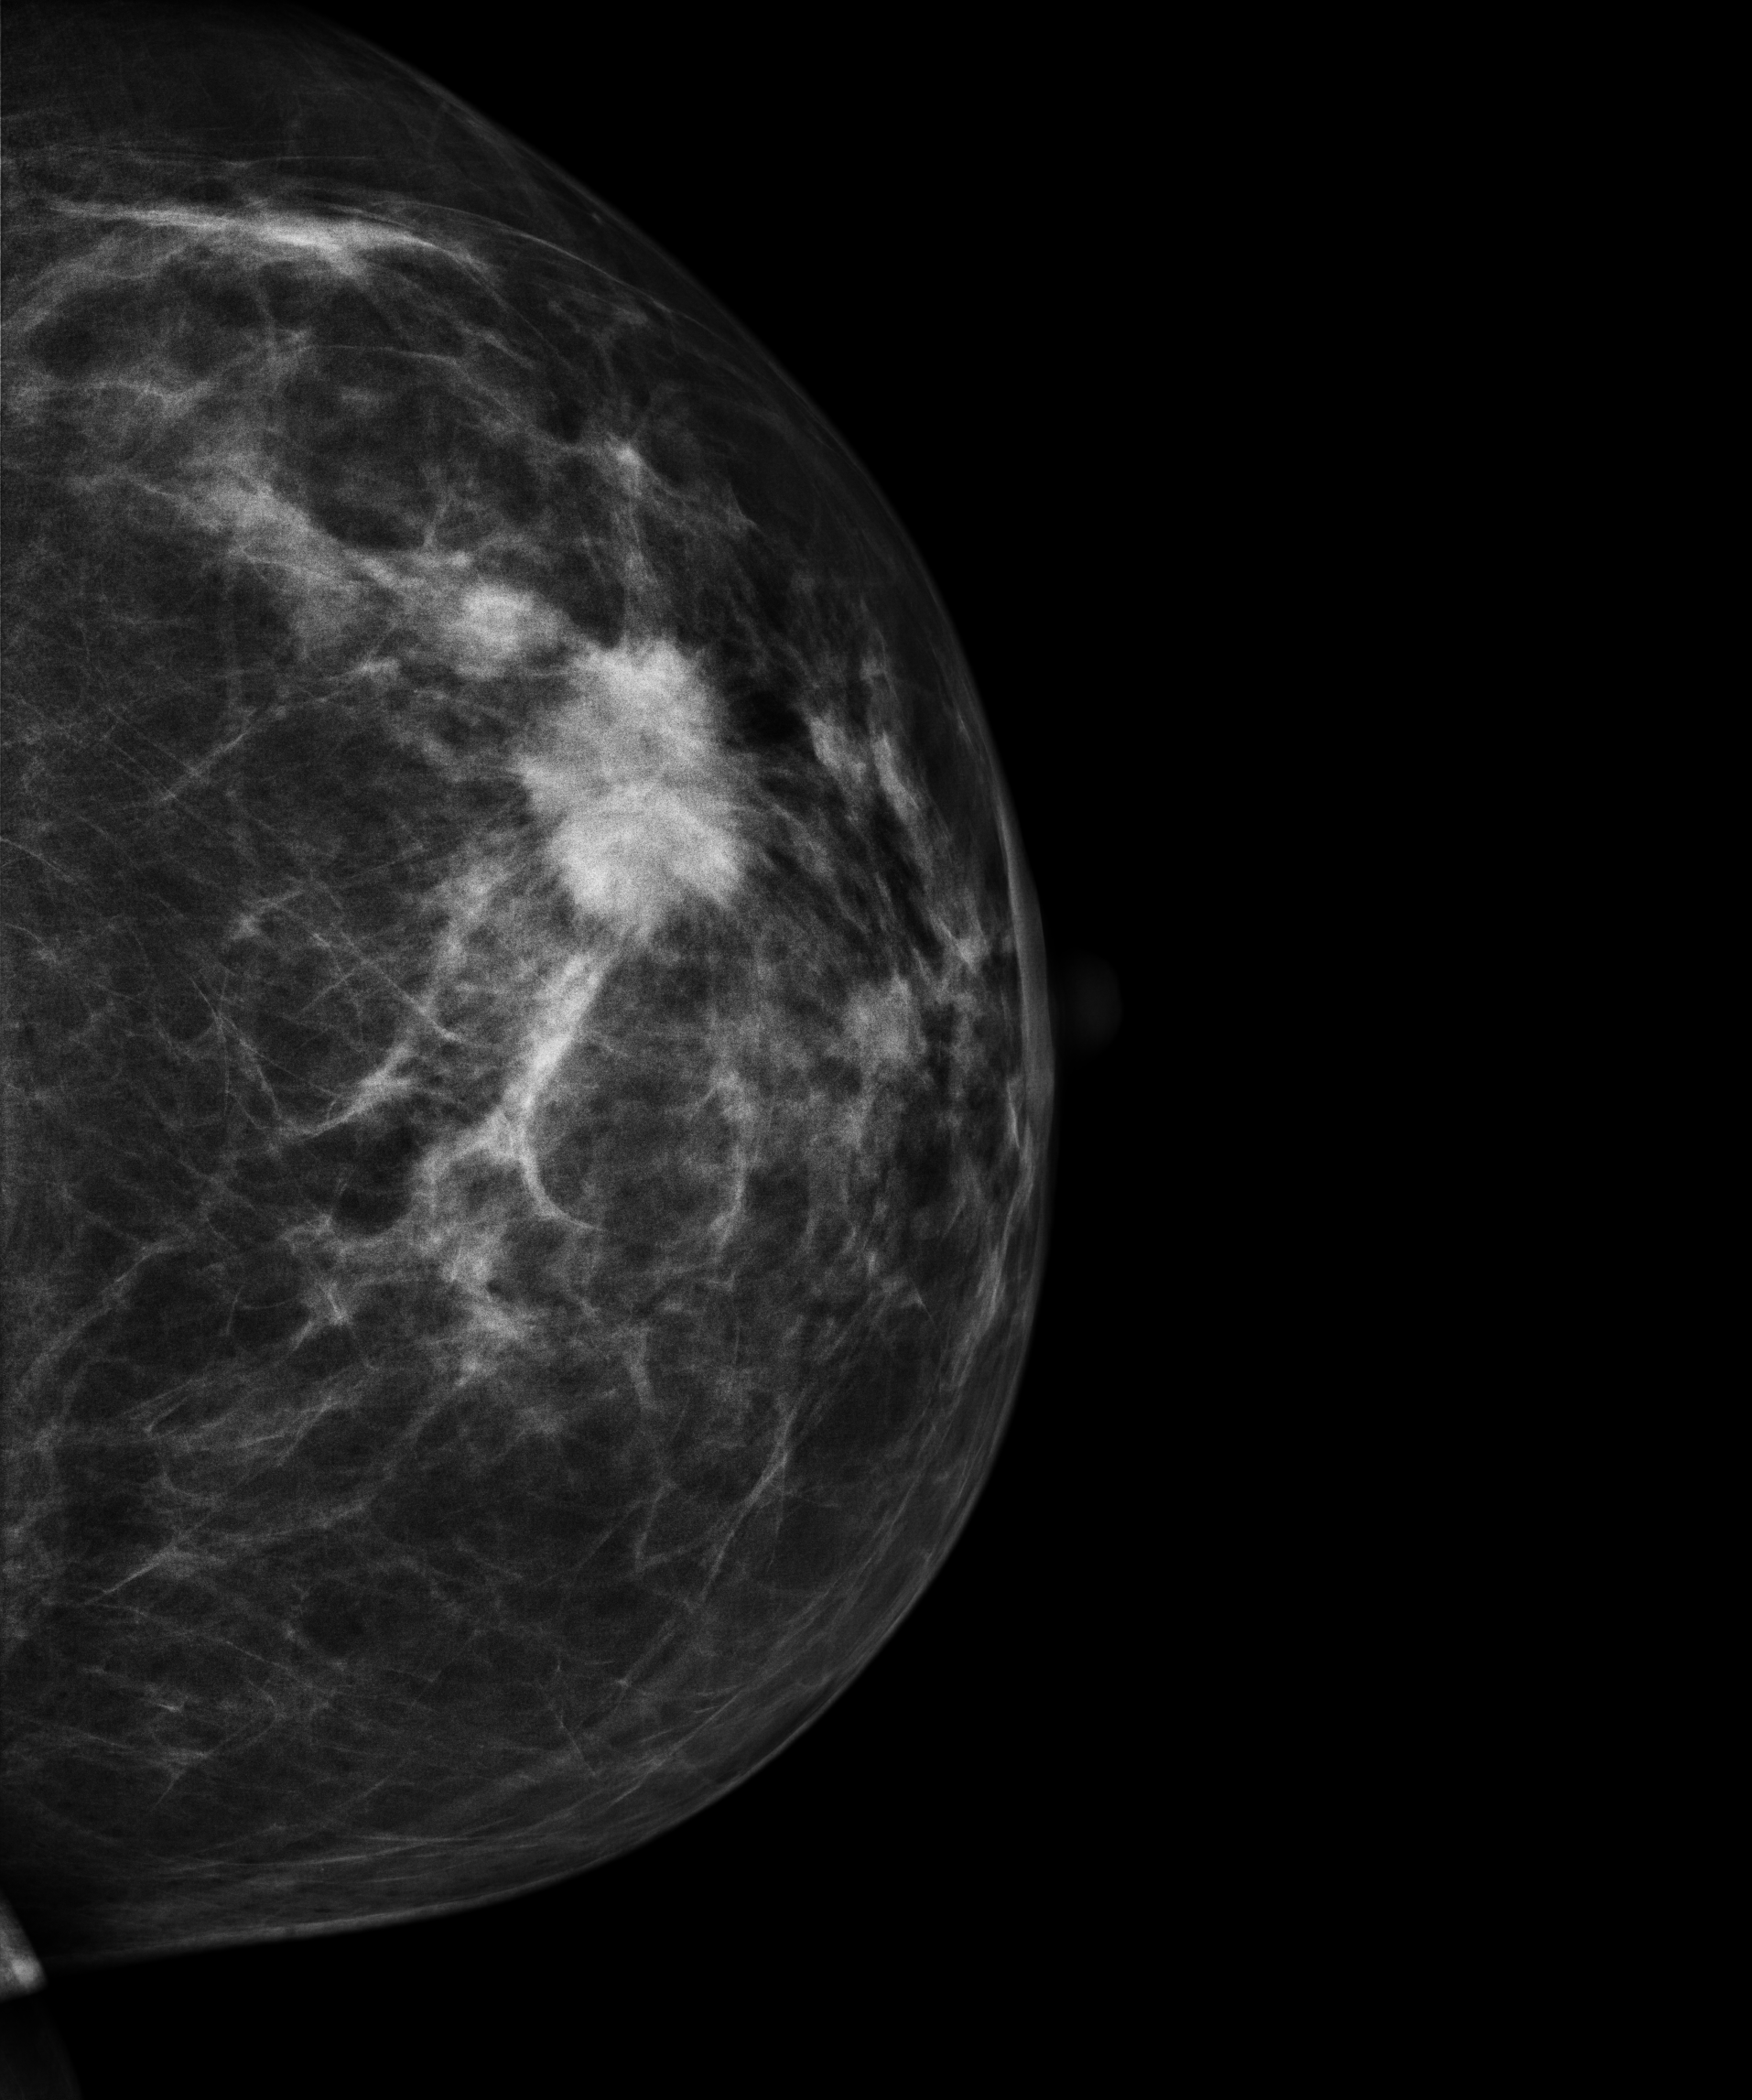
CC mammogram of the left breast. Patient age 42.
This breast has a mass, histologically confirmed malignant.